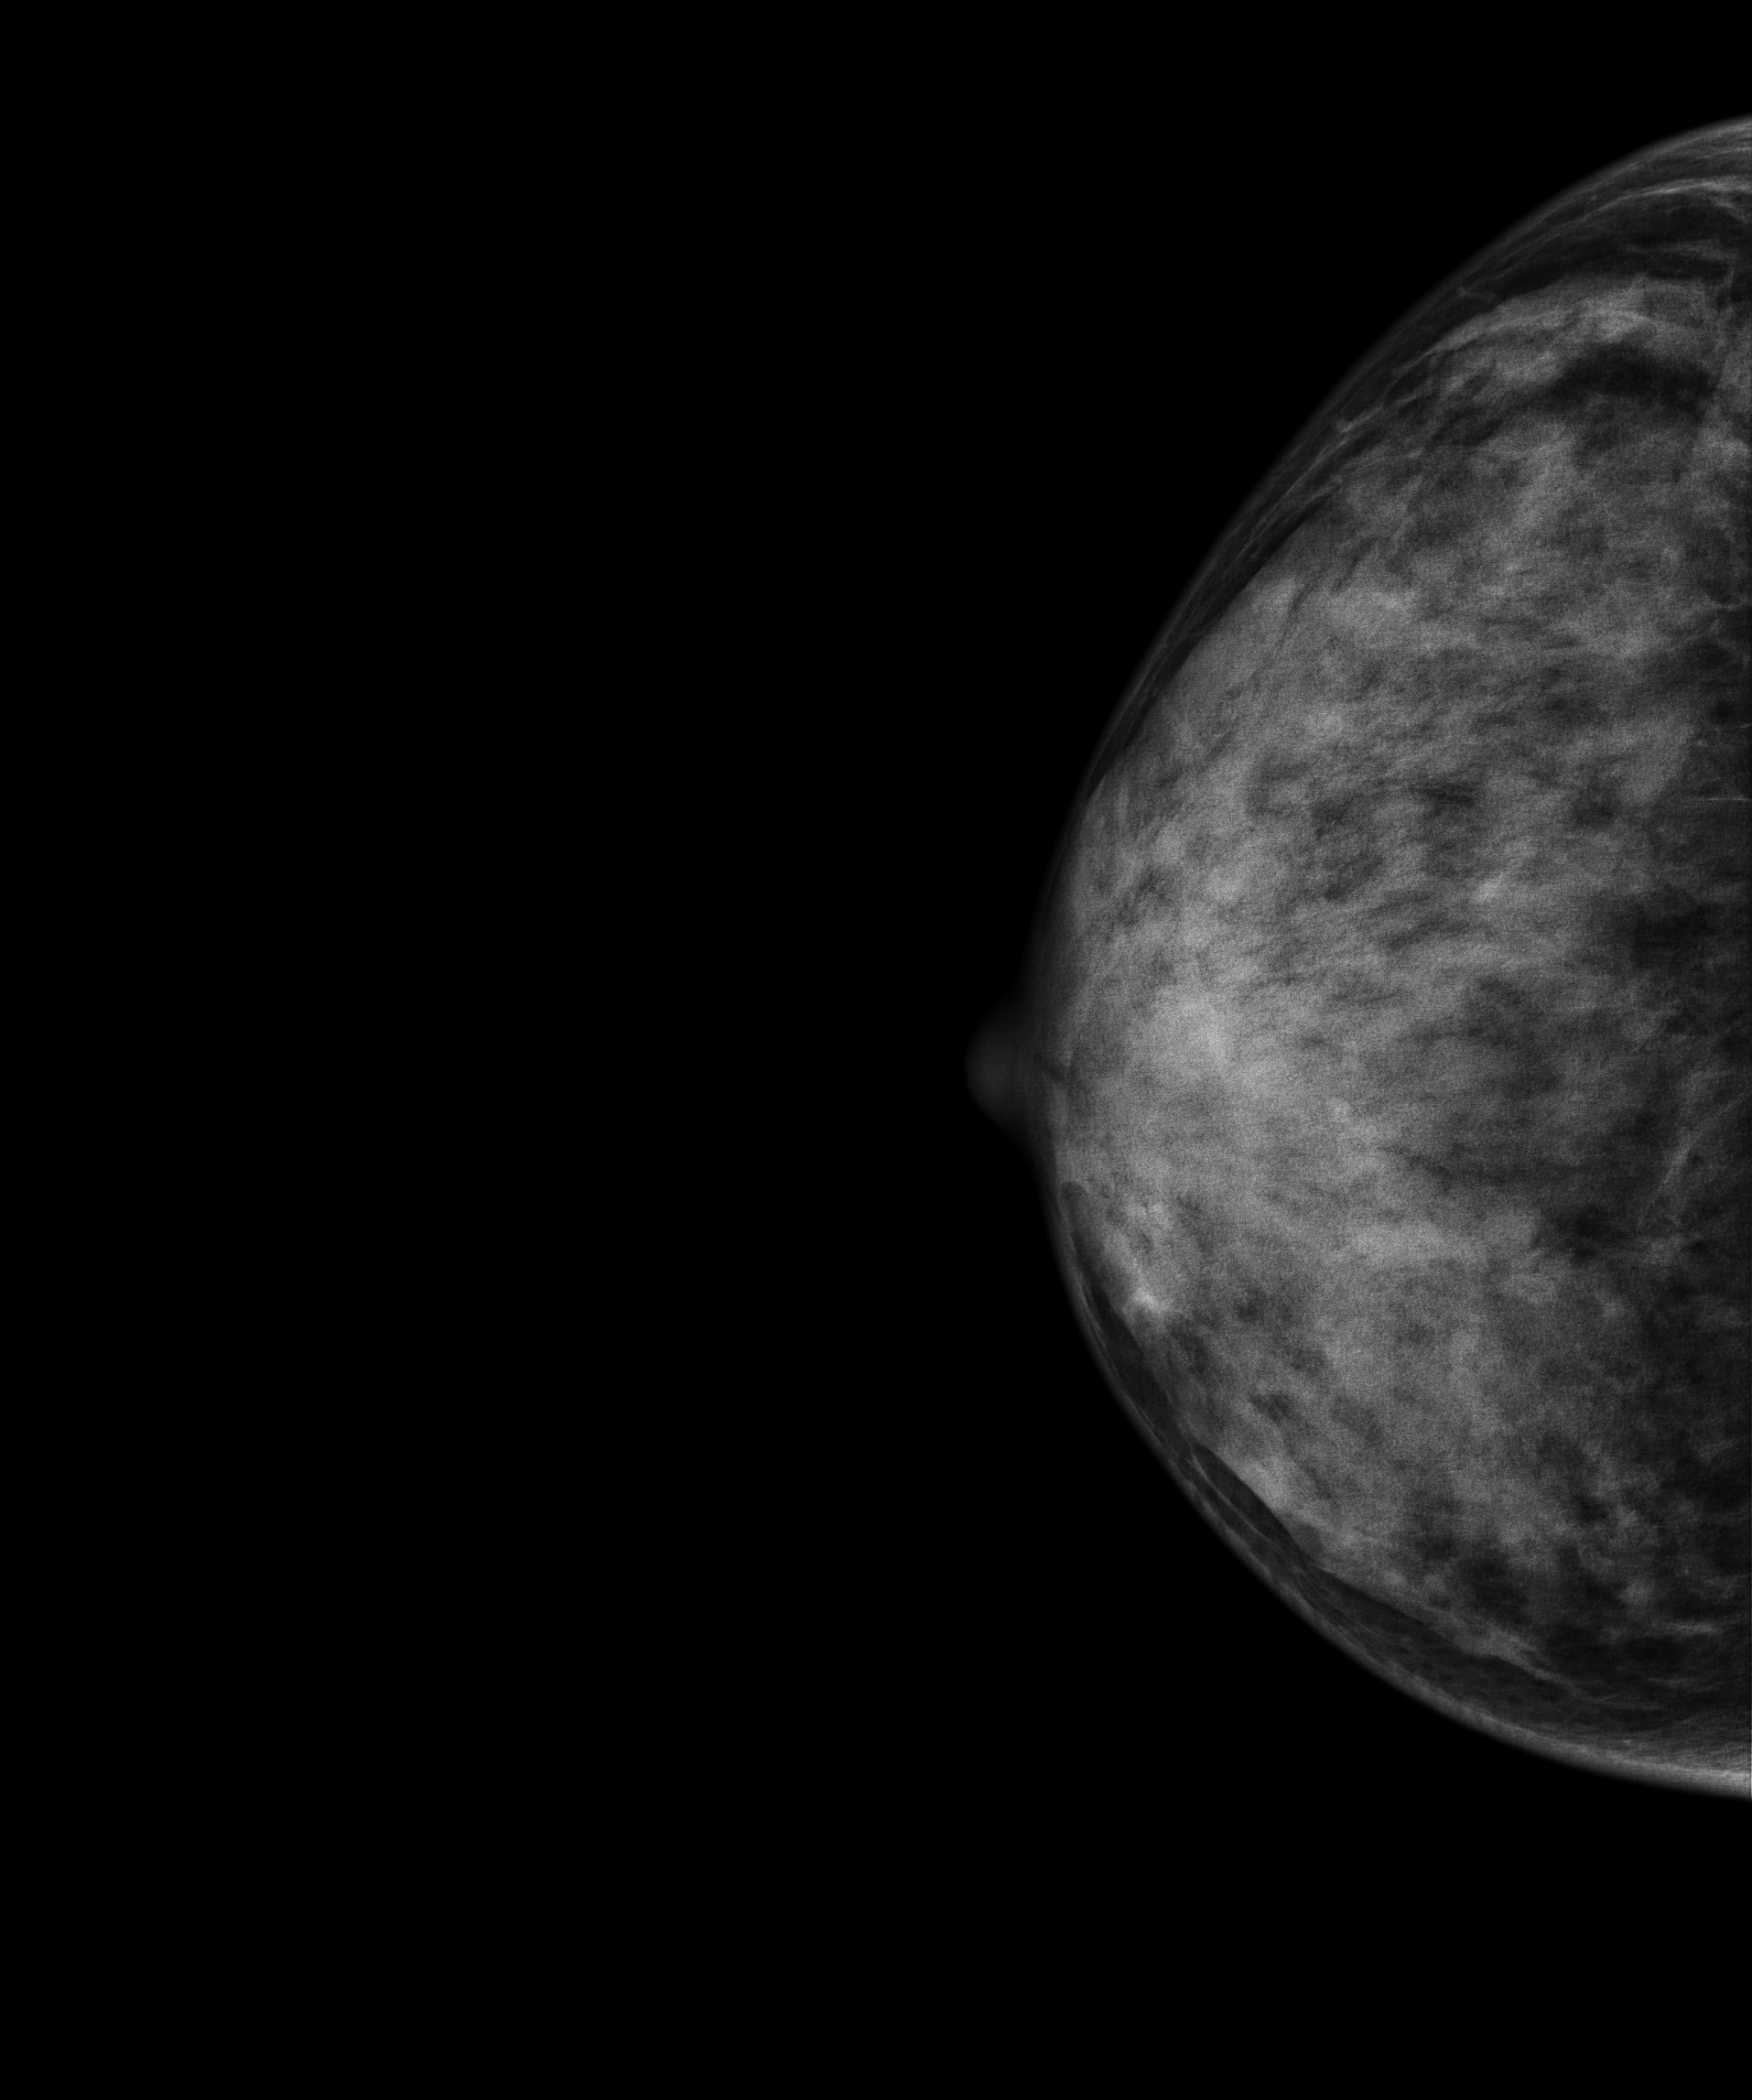
Cranio-caudal mammogram of the right breast. 44 y/o patient.
This breast has a mass, biopsy-confirmed malignant. Molecular subtype: luminal B.